Digital mammography. Left breast, medio-lateral oblique projection. Patient age 51.
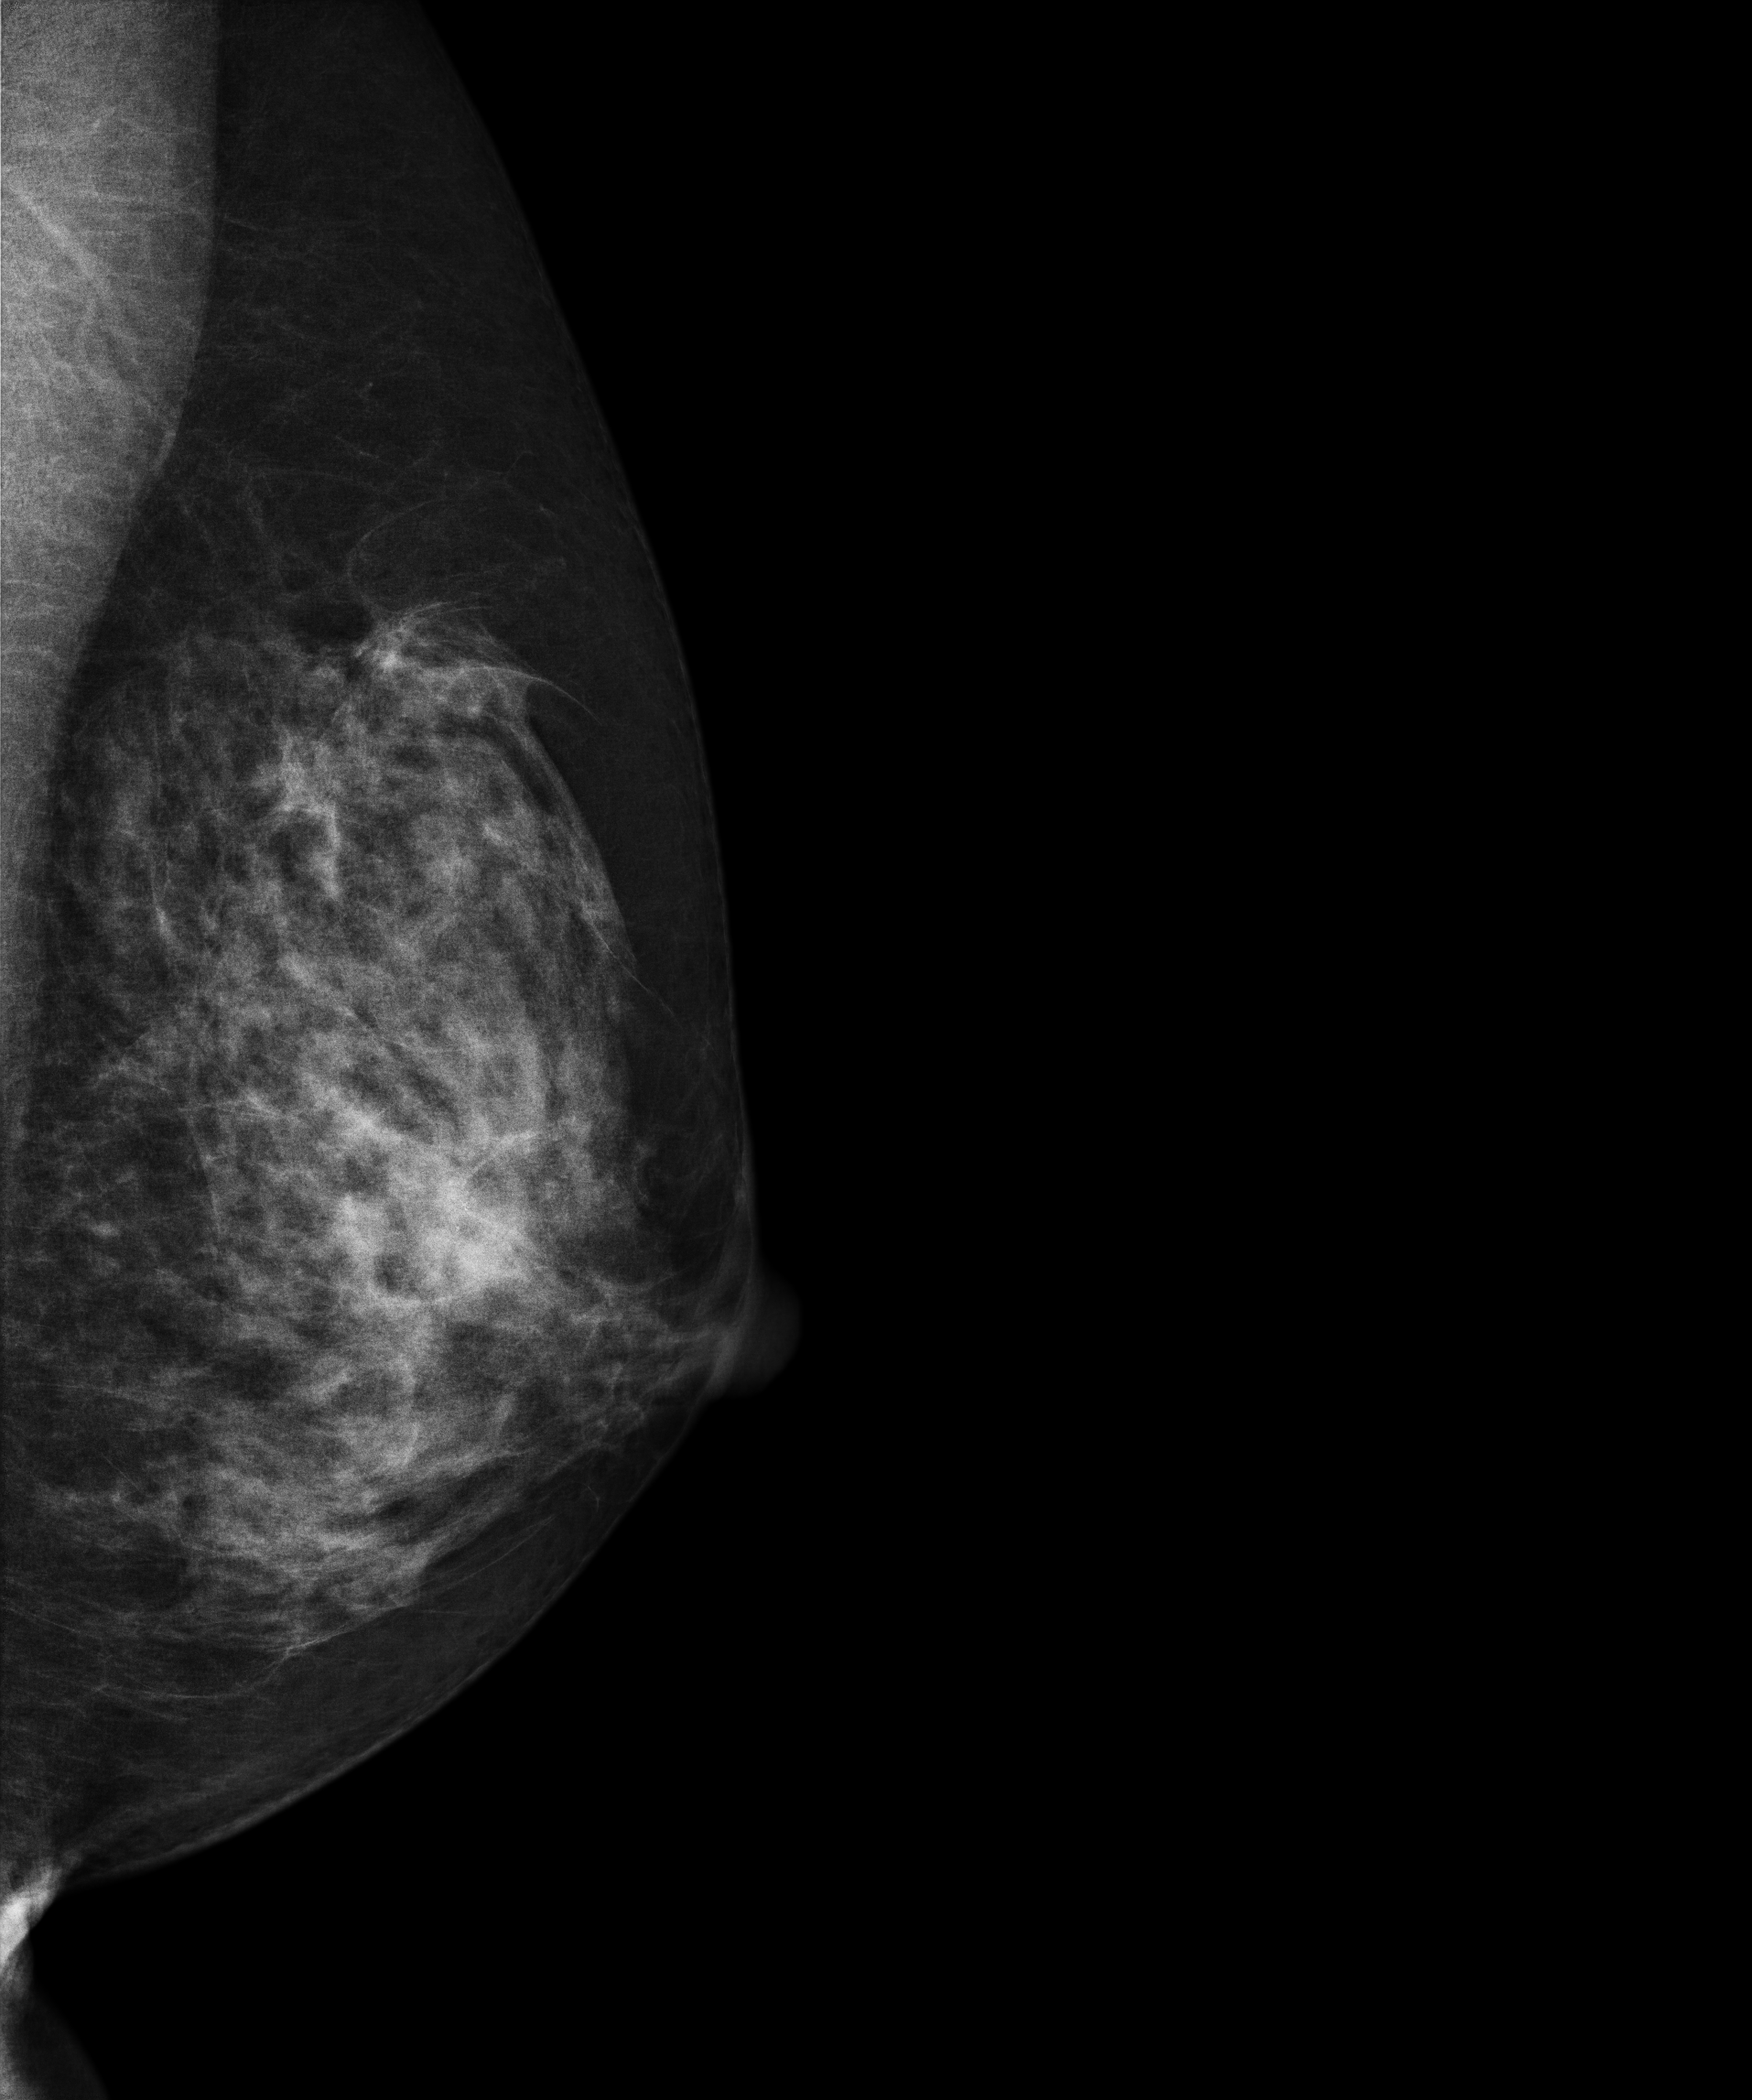
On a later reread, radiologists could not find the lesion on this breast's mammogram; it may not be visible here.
This breast has a mass and calcifications, biopsy-confirmed malignant.